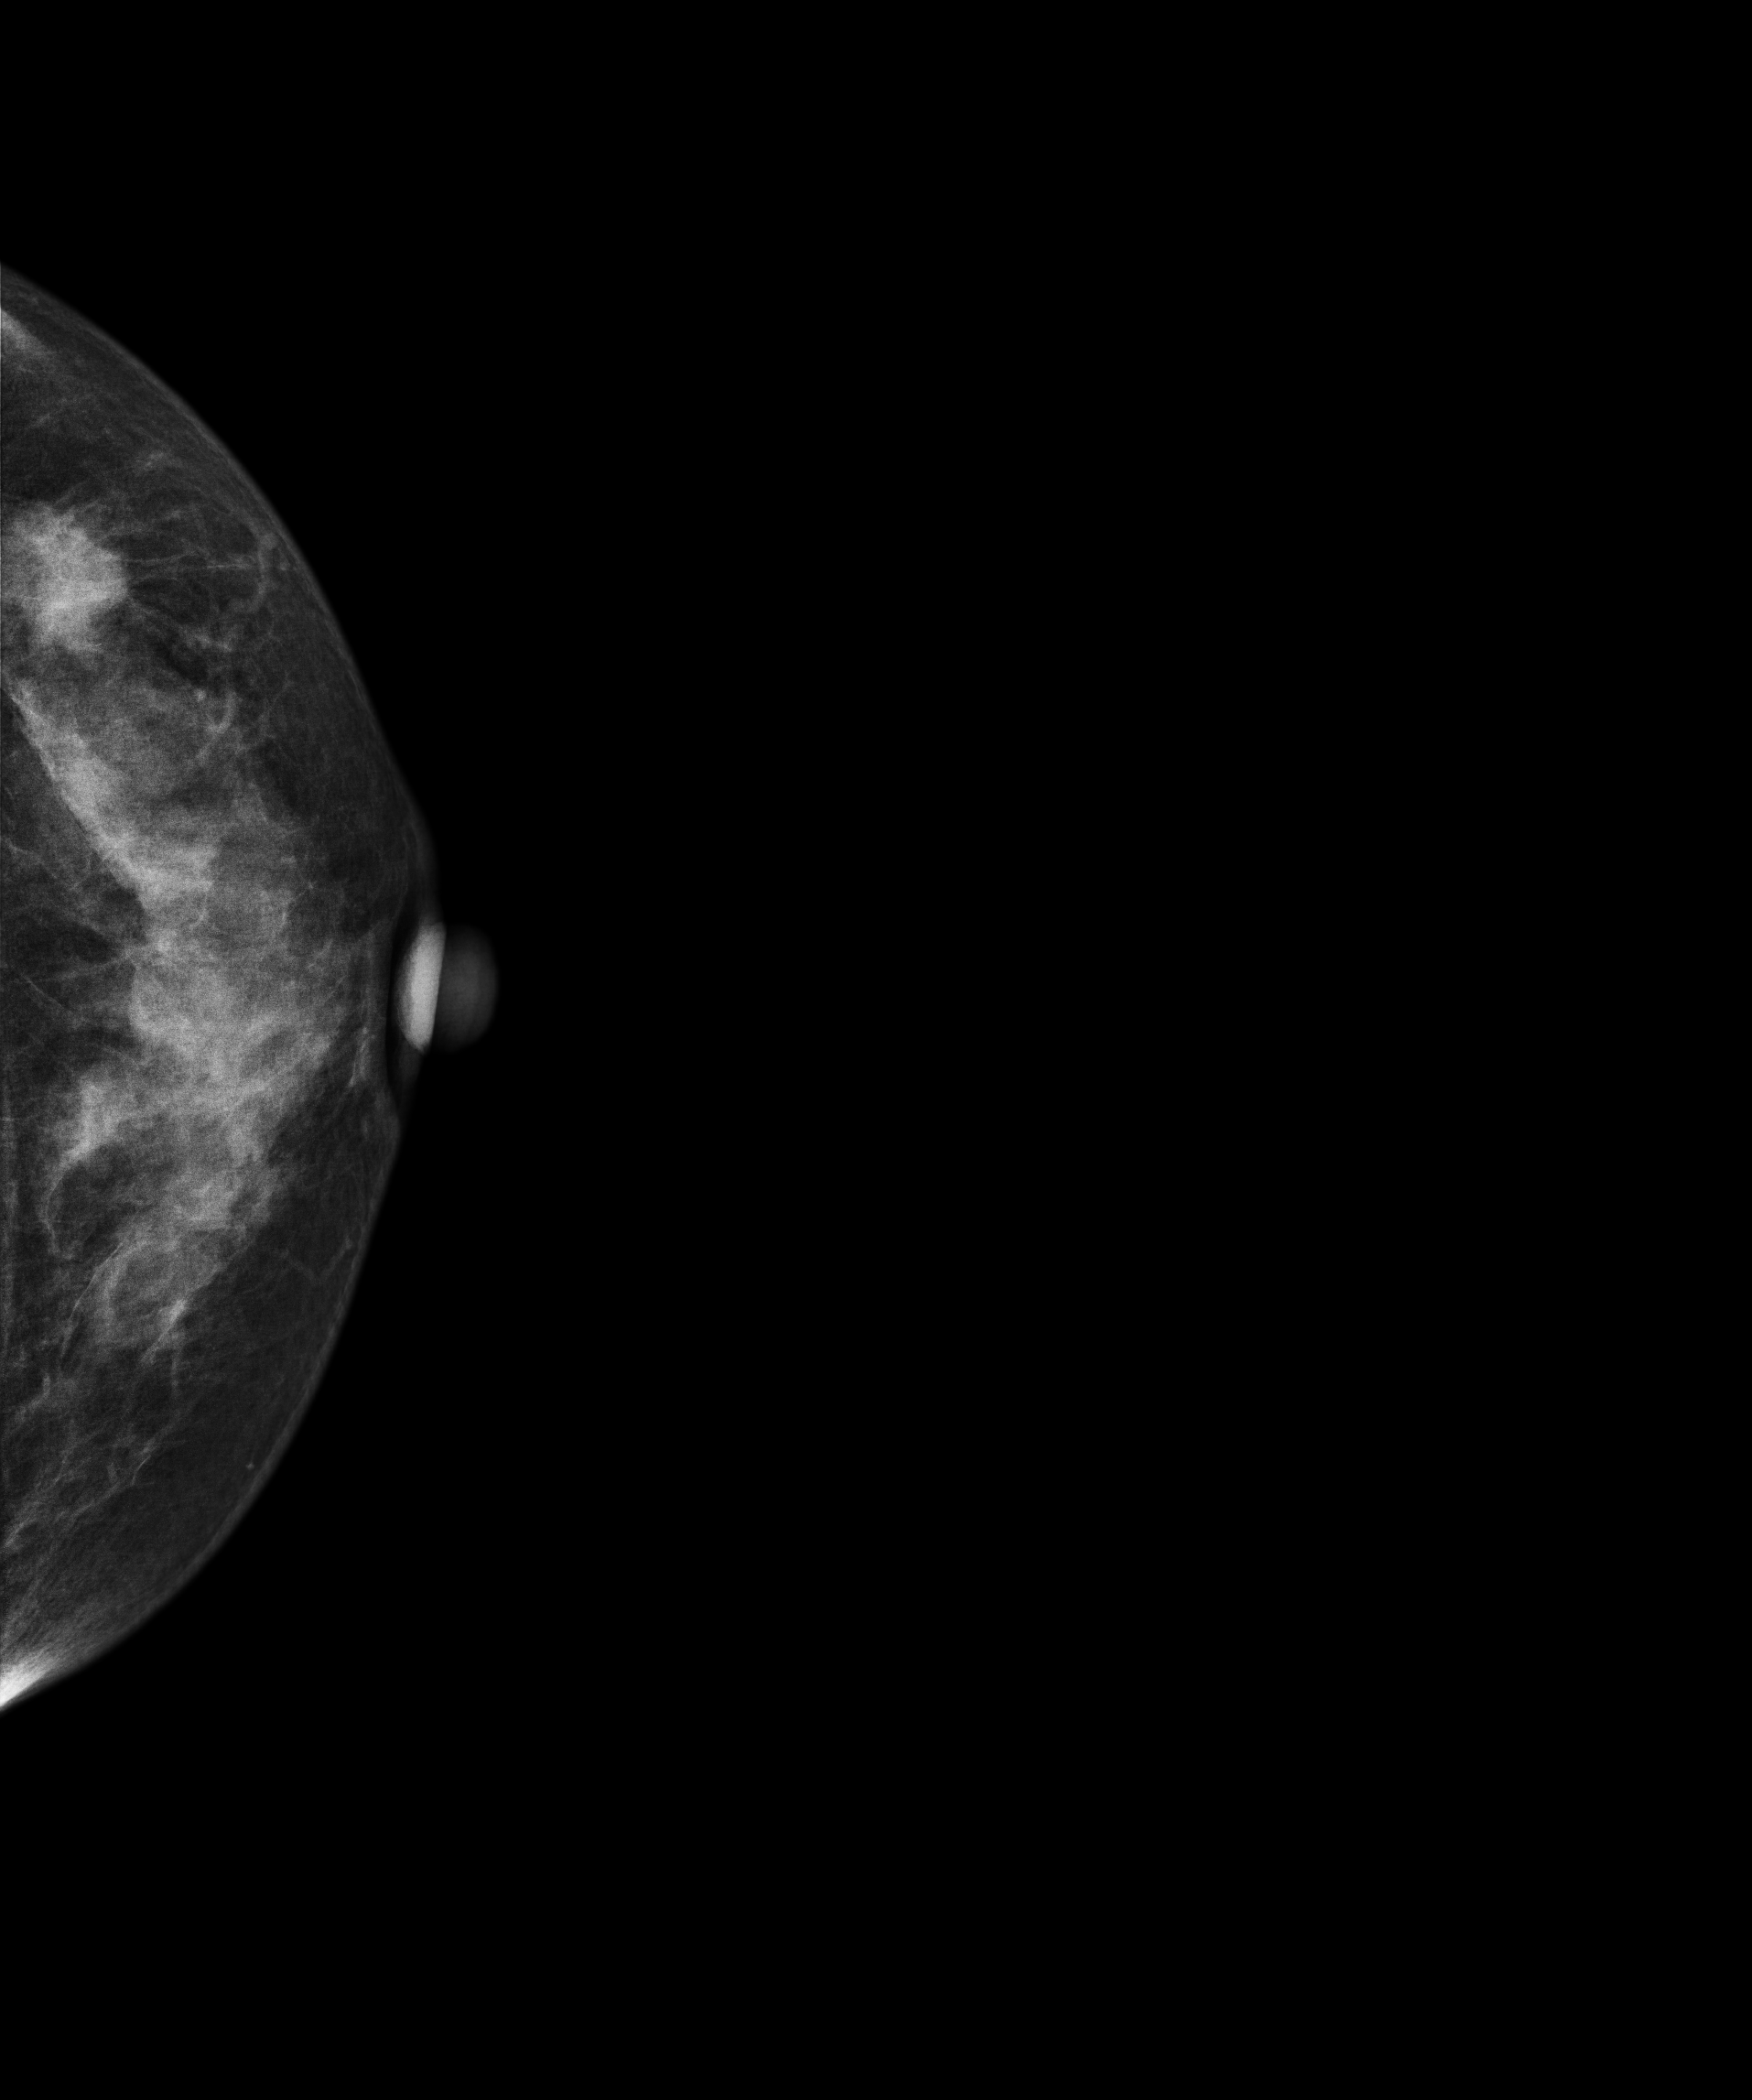
Cranio-caudal mammogram of the left breast. Patient age 54.
This breast has a mass, histologically confirmed malignant.